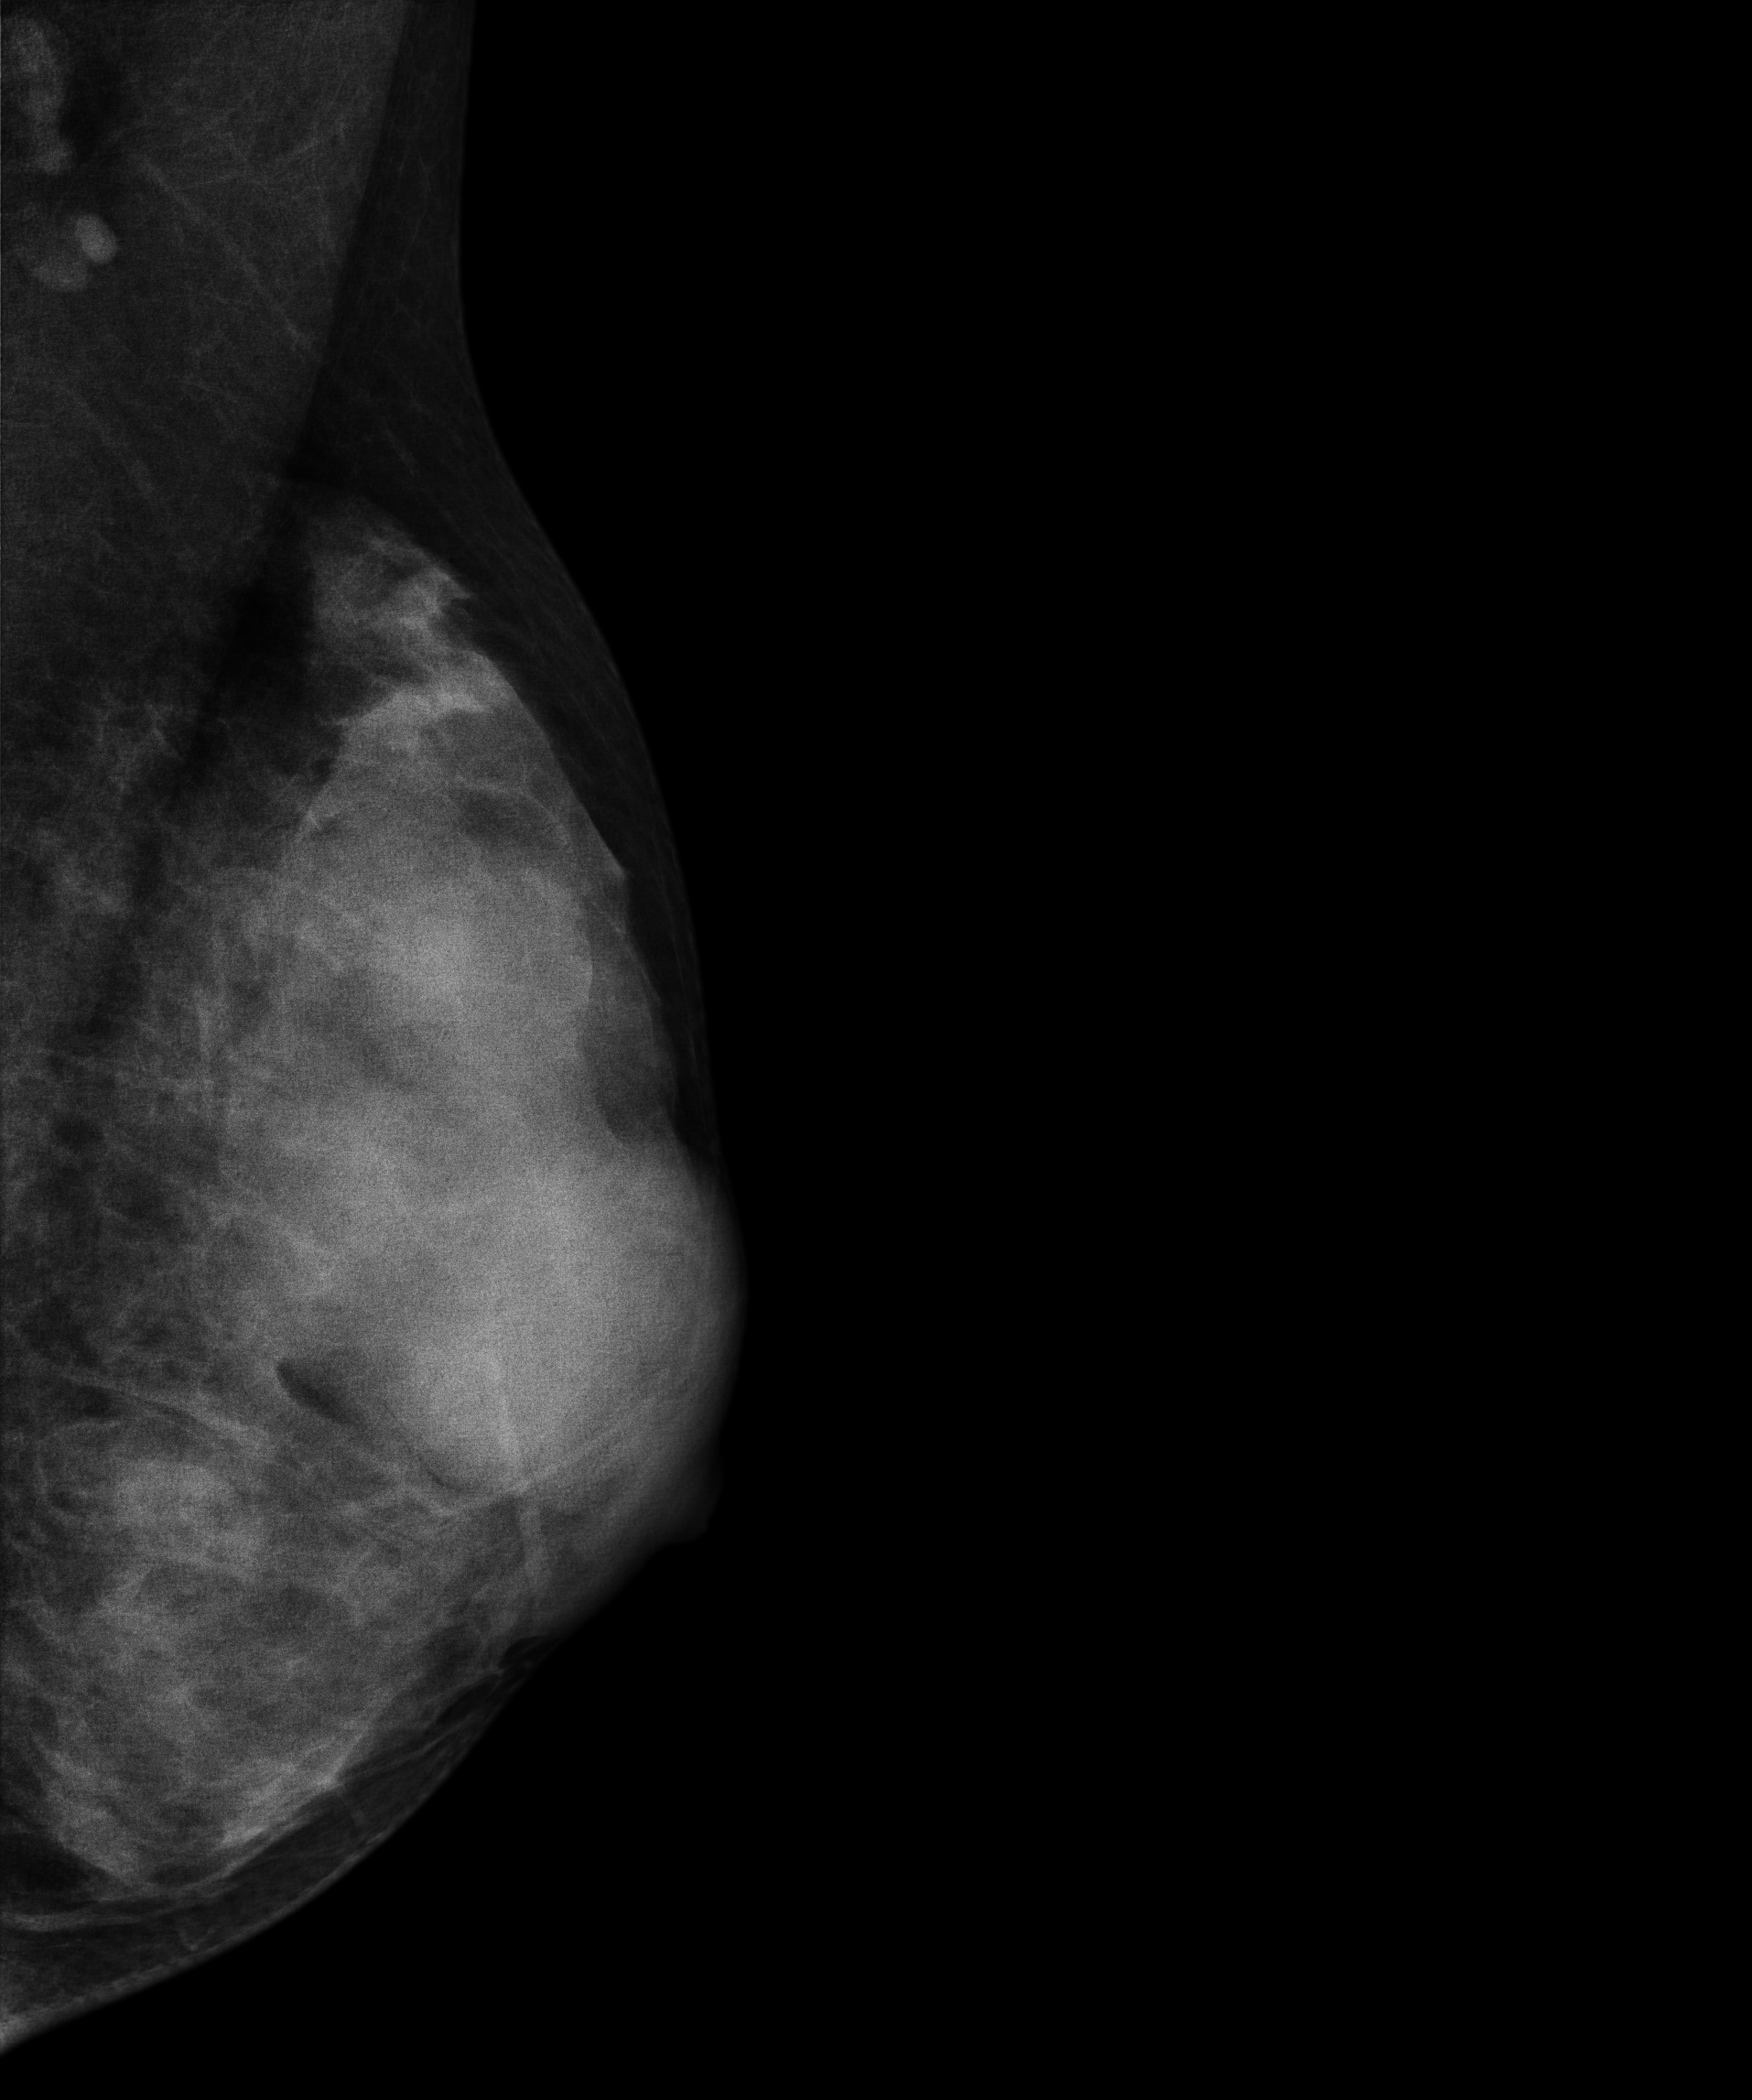
MLO mammogram of the left breast. 20 y/o patient.
This breast has a mass, biopsy-confirmed benign.